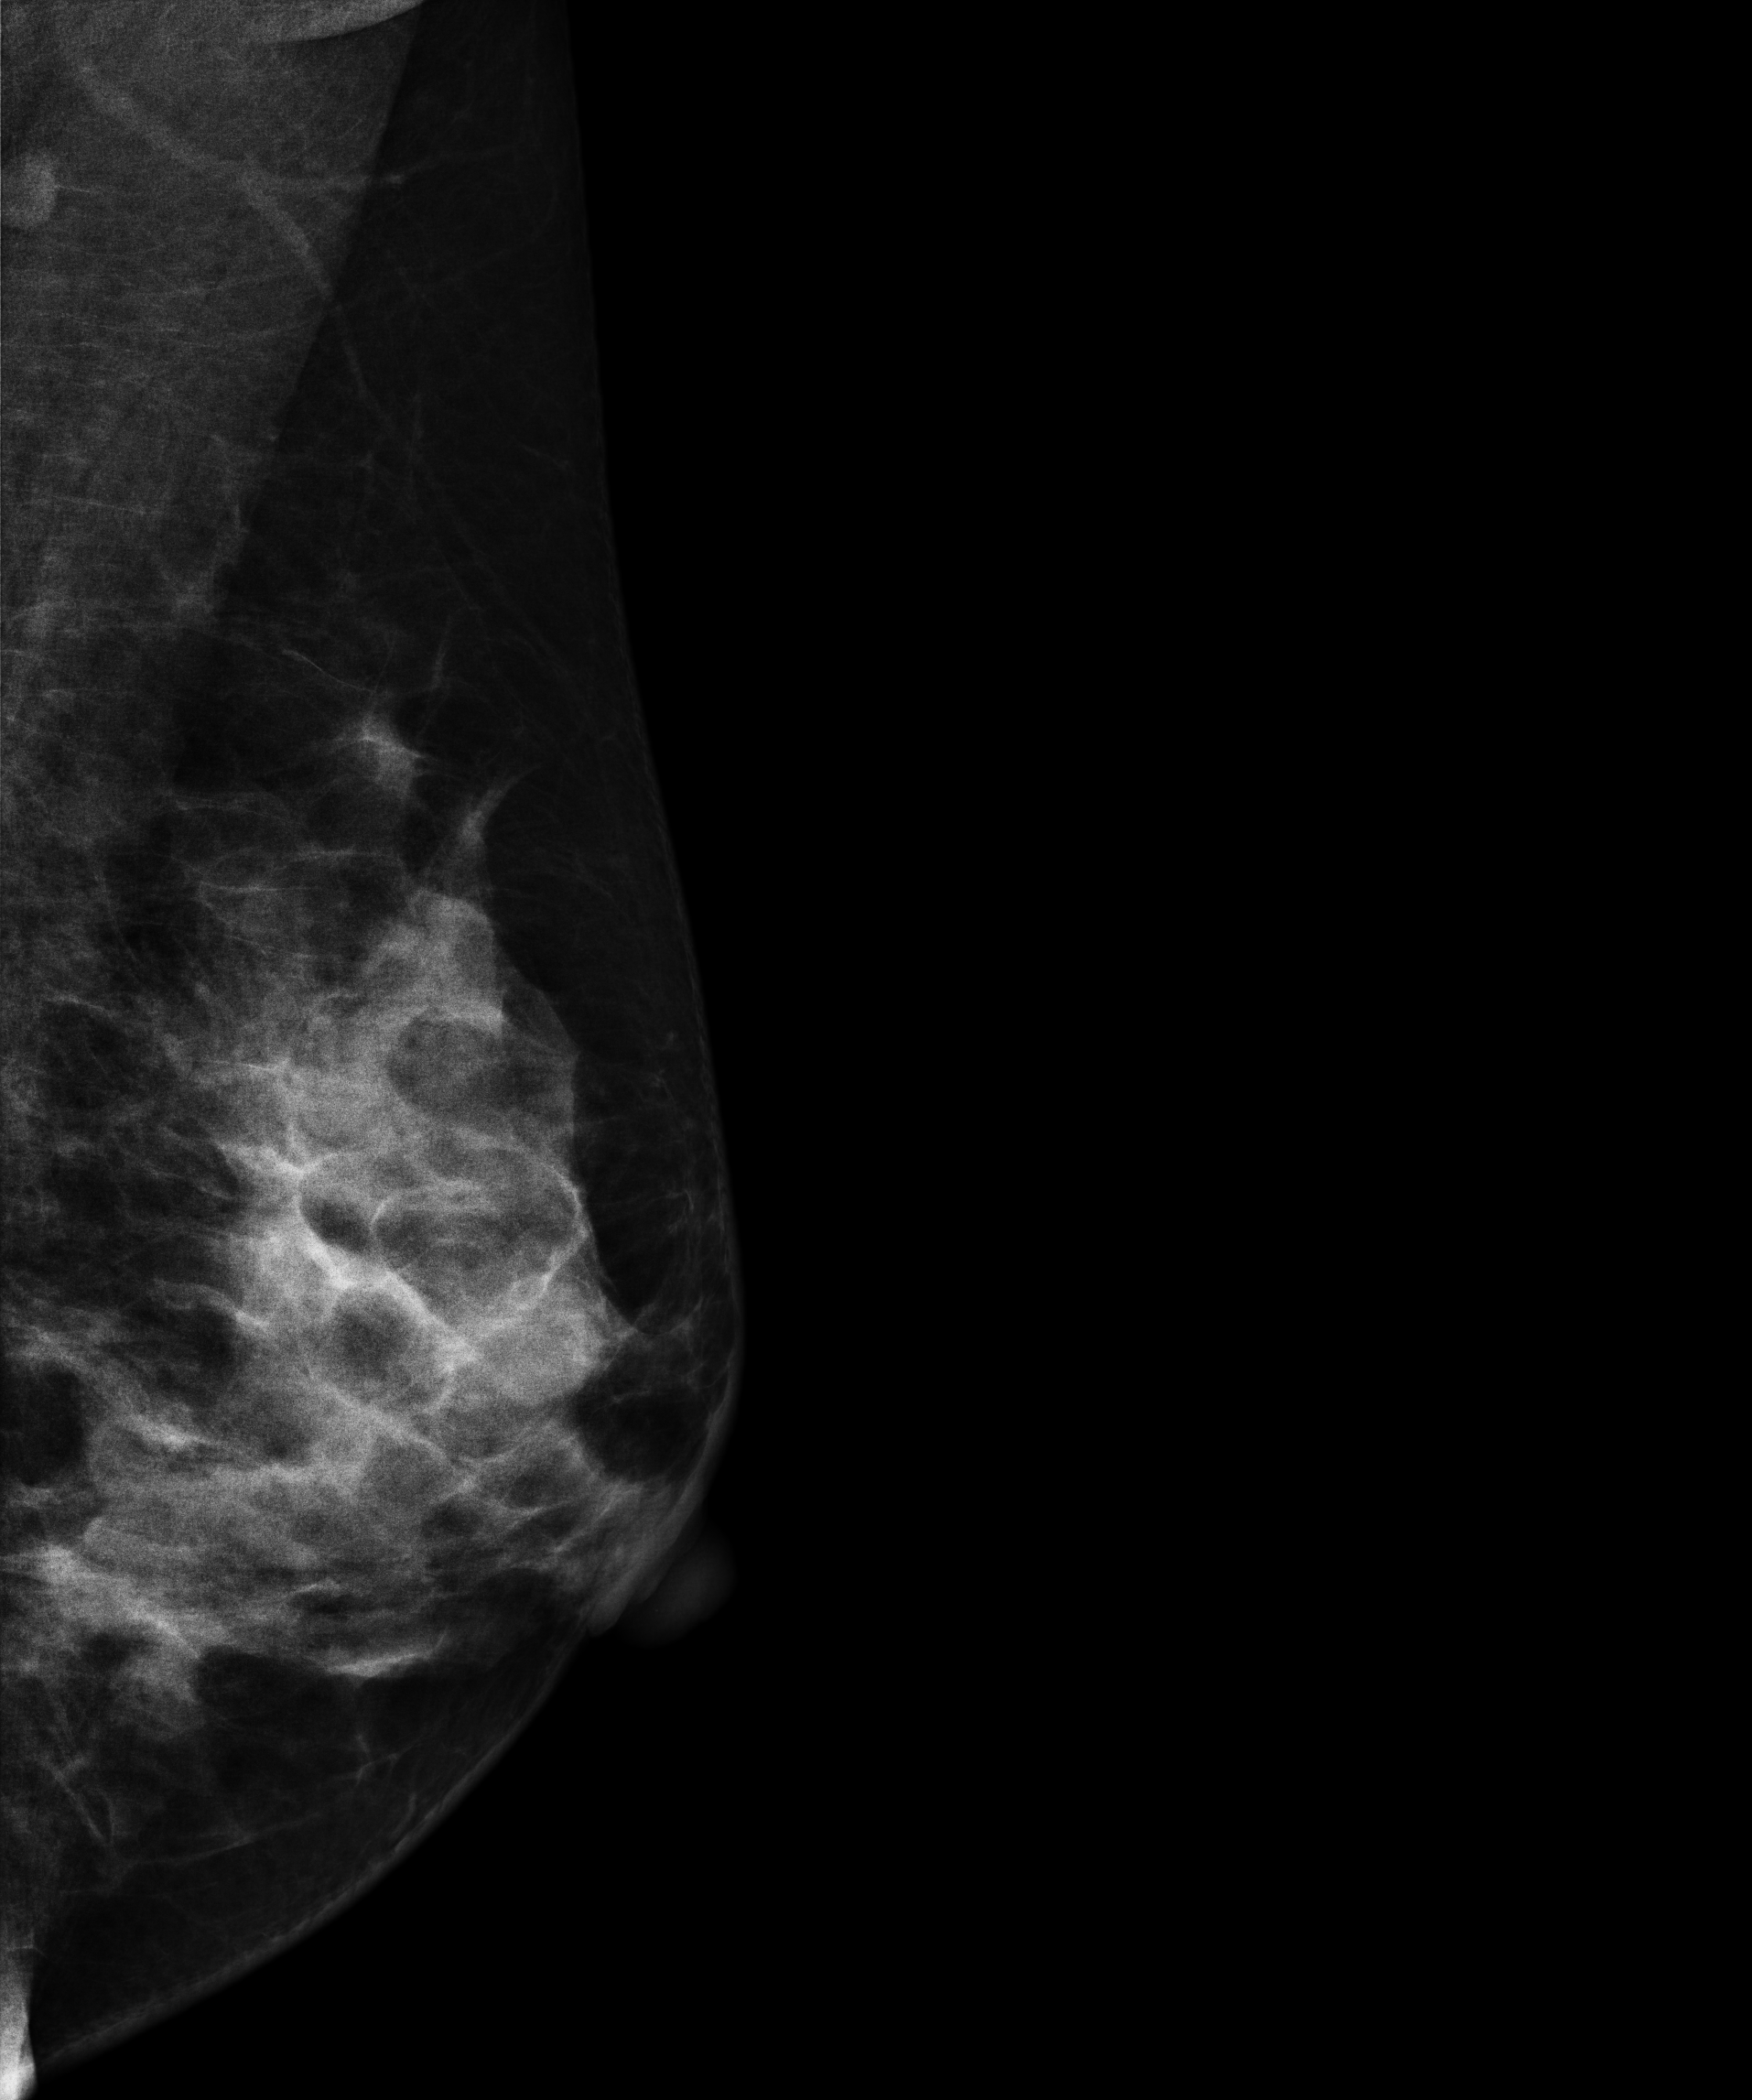
Mammogram, left breast, MLO view. 39-year-old patient.
This breast has a mass, biopsy-confirmed malignant. Molecular subtype: luminal B.